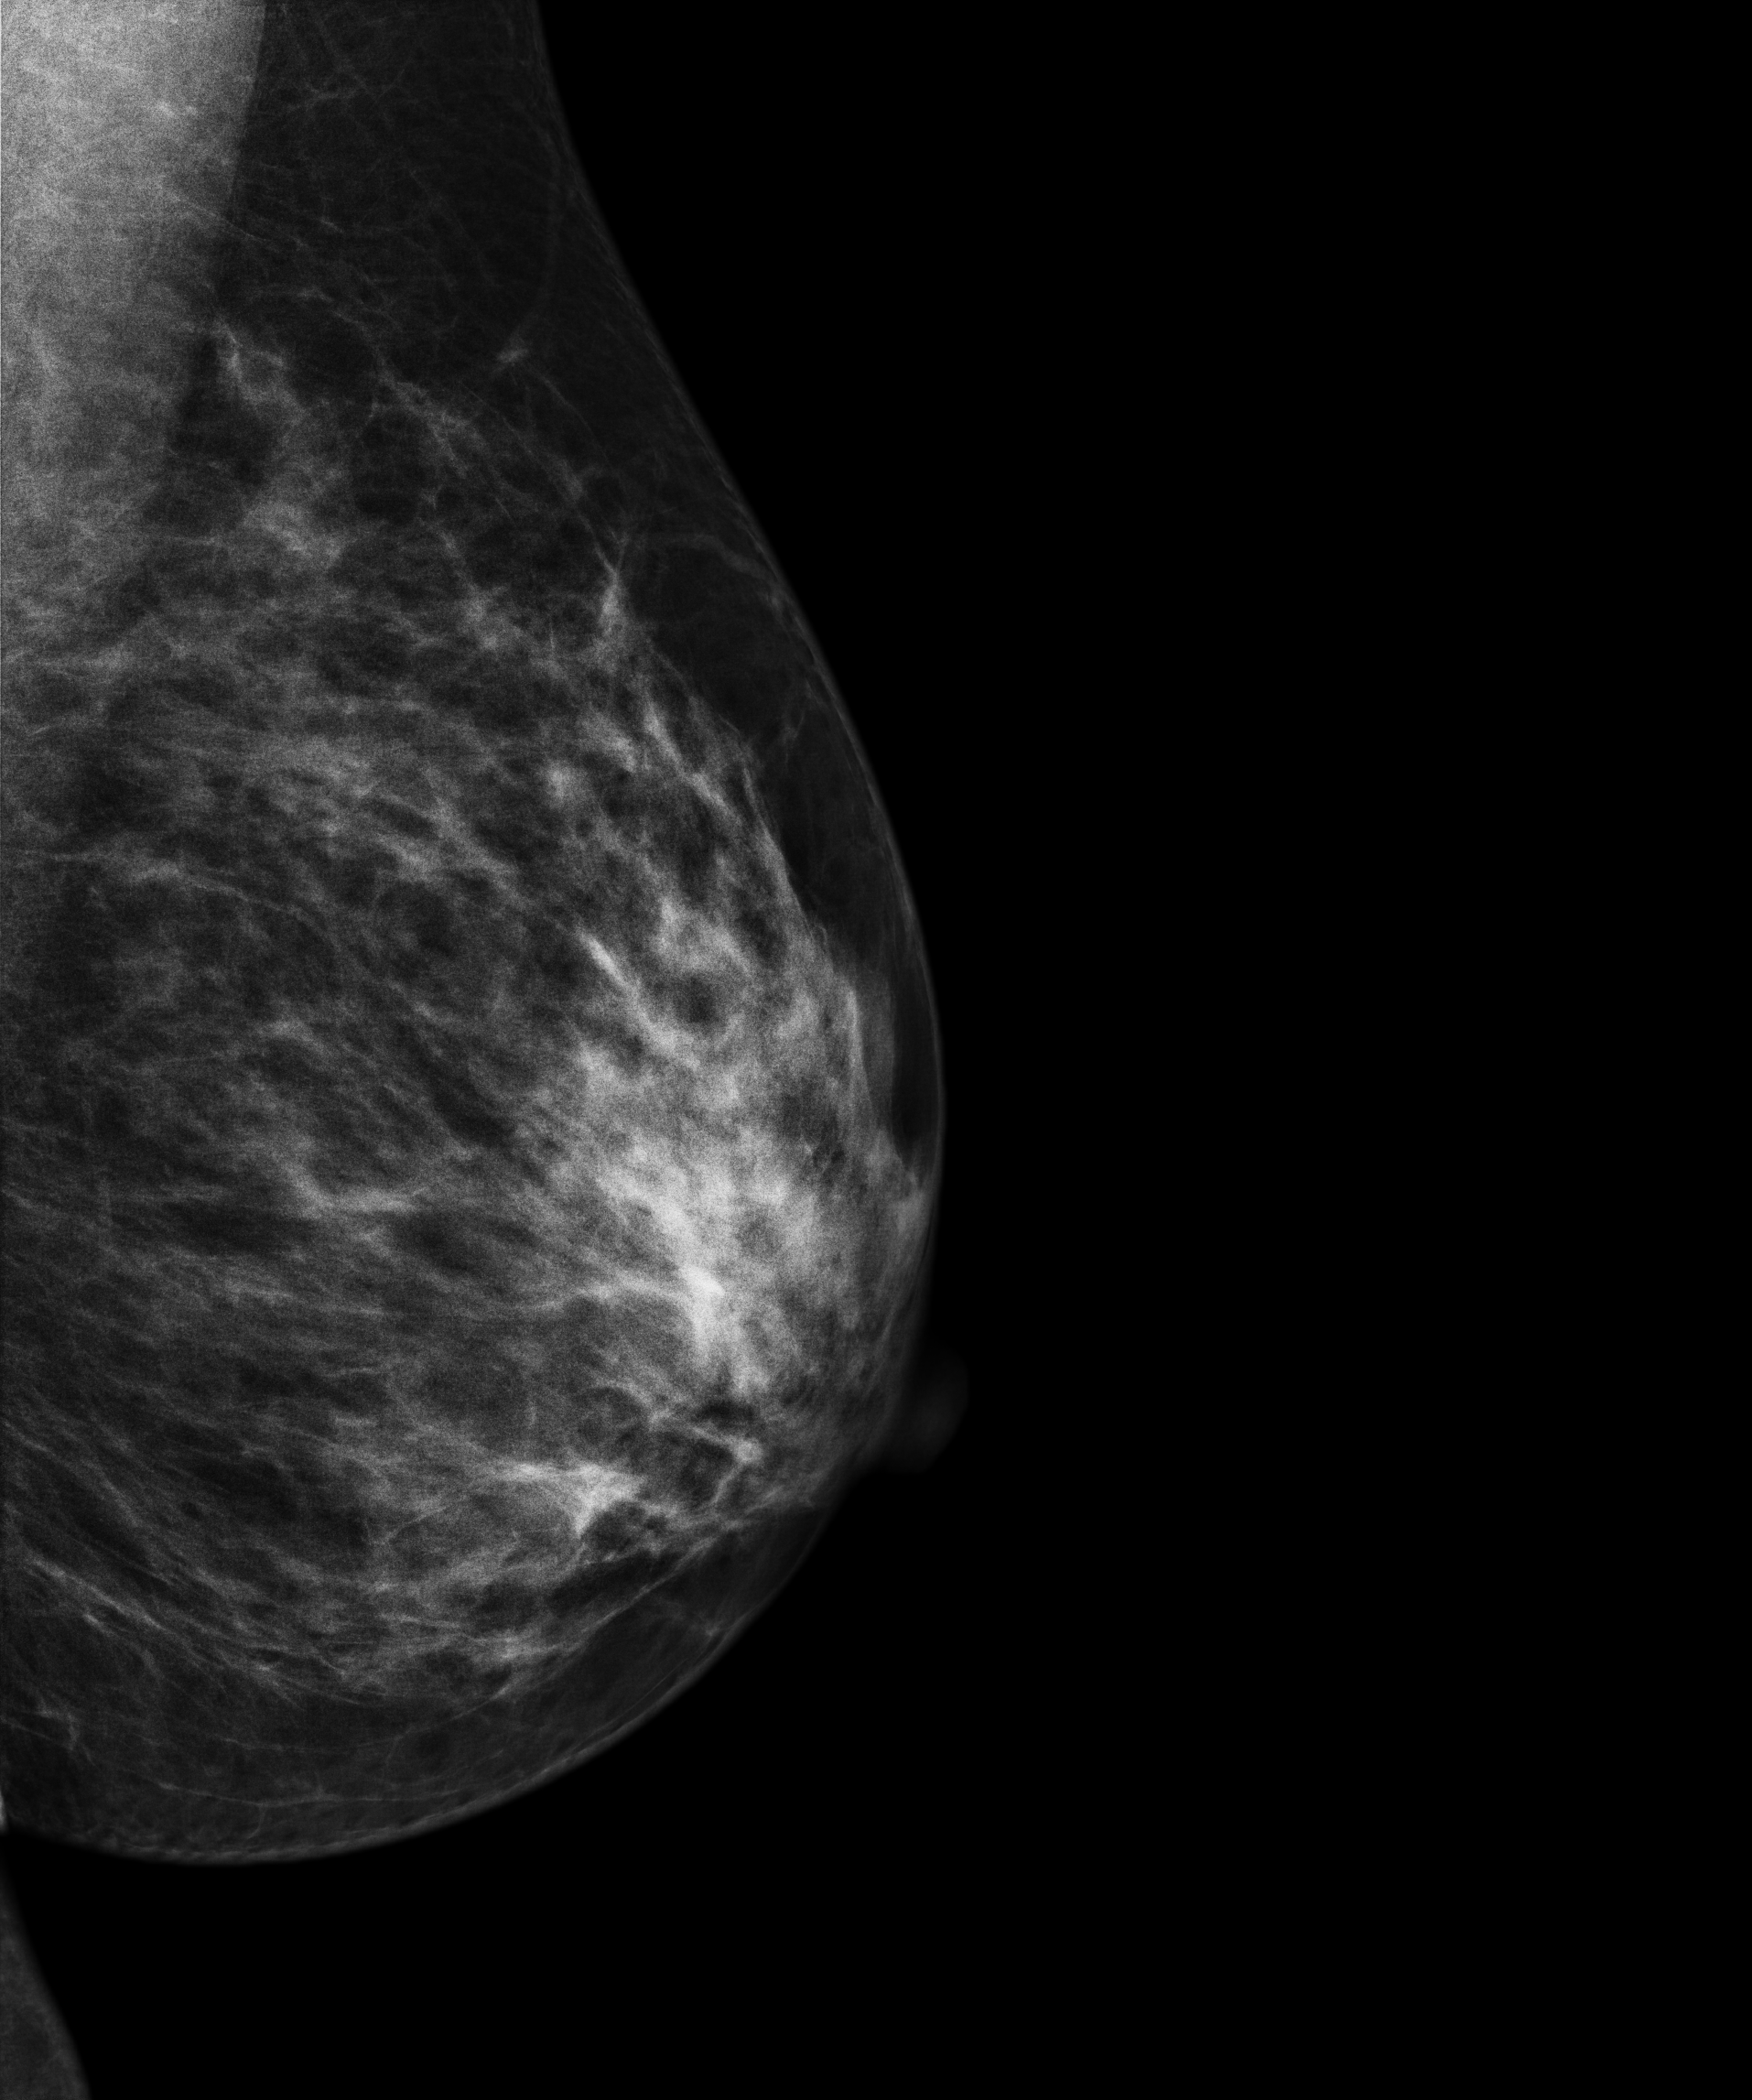
Left-breast mammogram, MLO. Patient age 32.
Contralateral breast — no documented abnormality on this side.